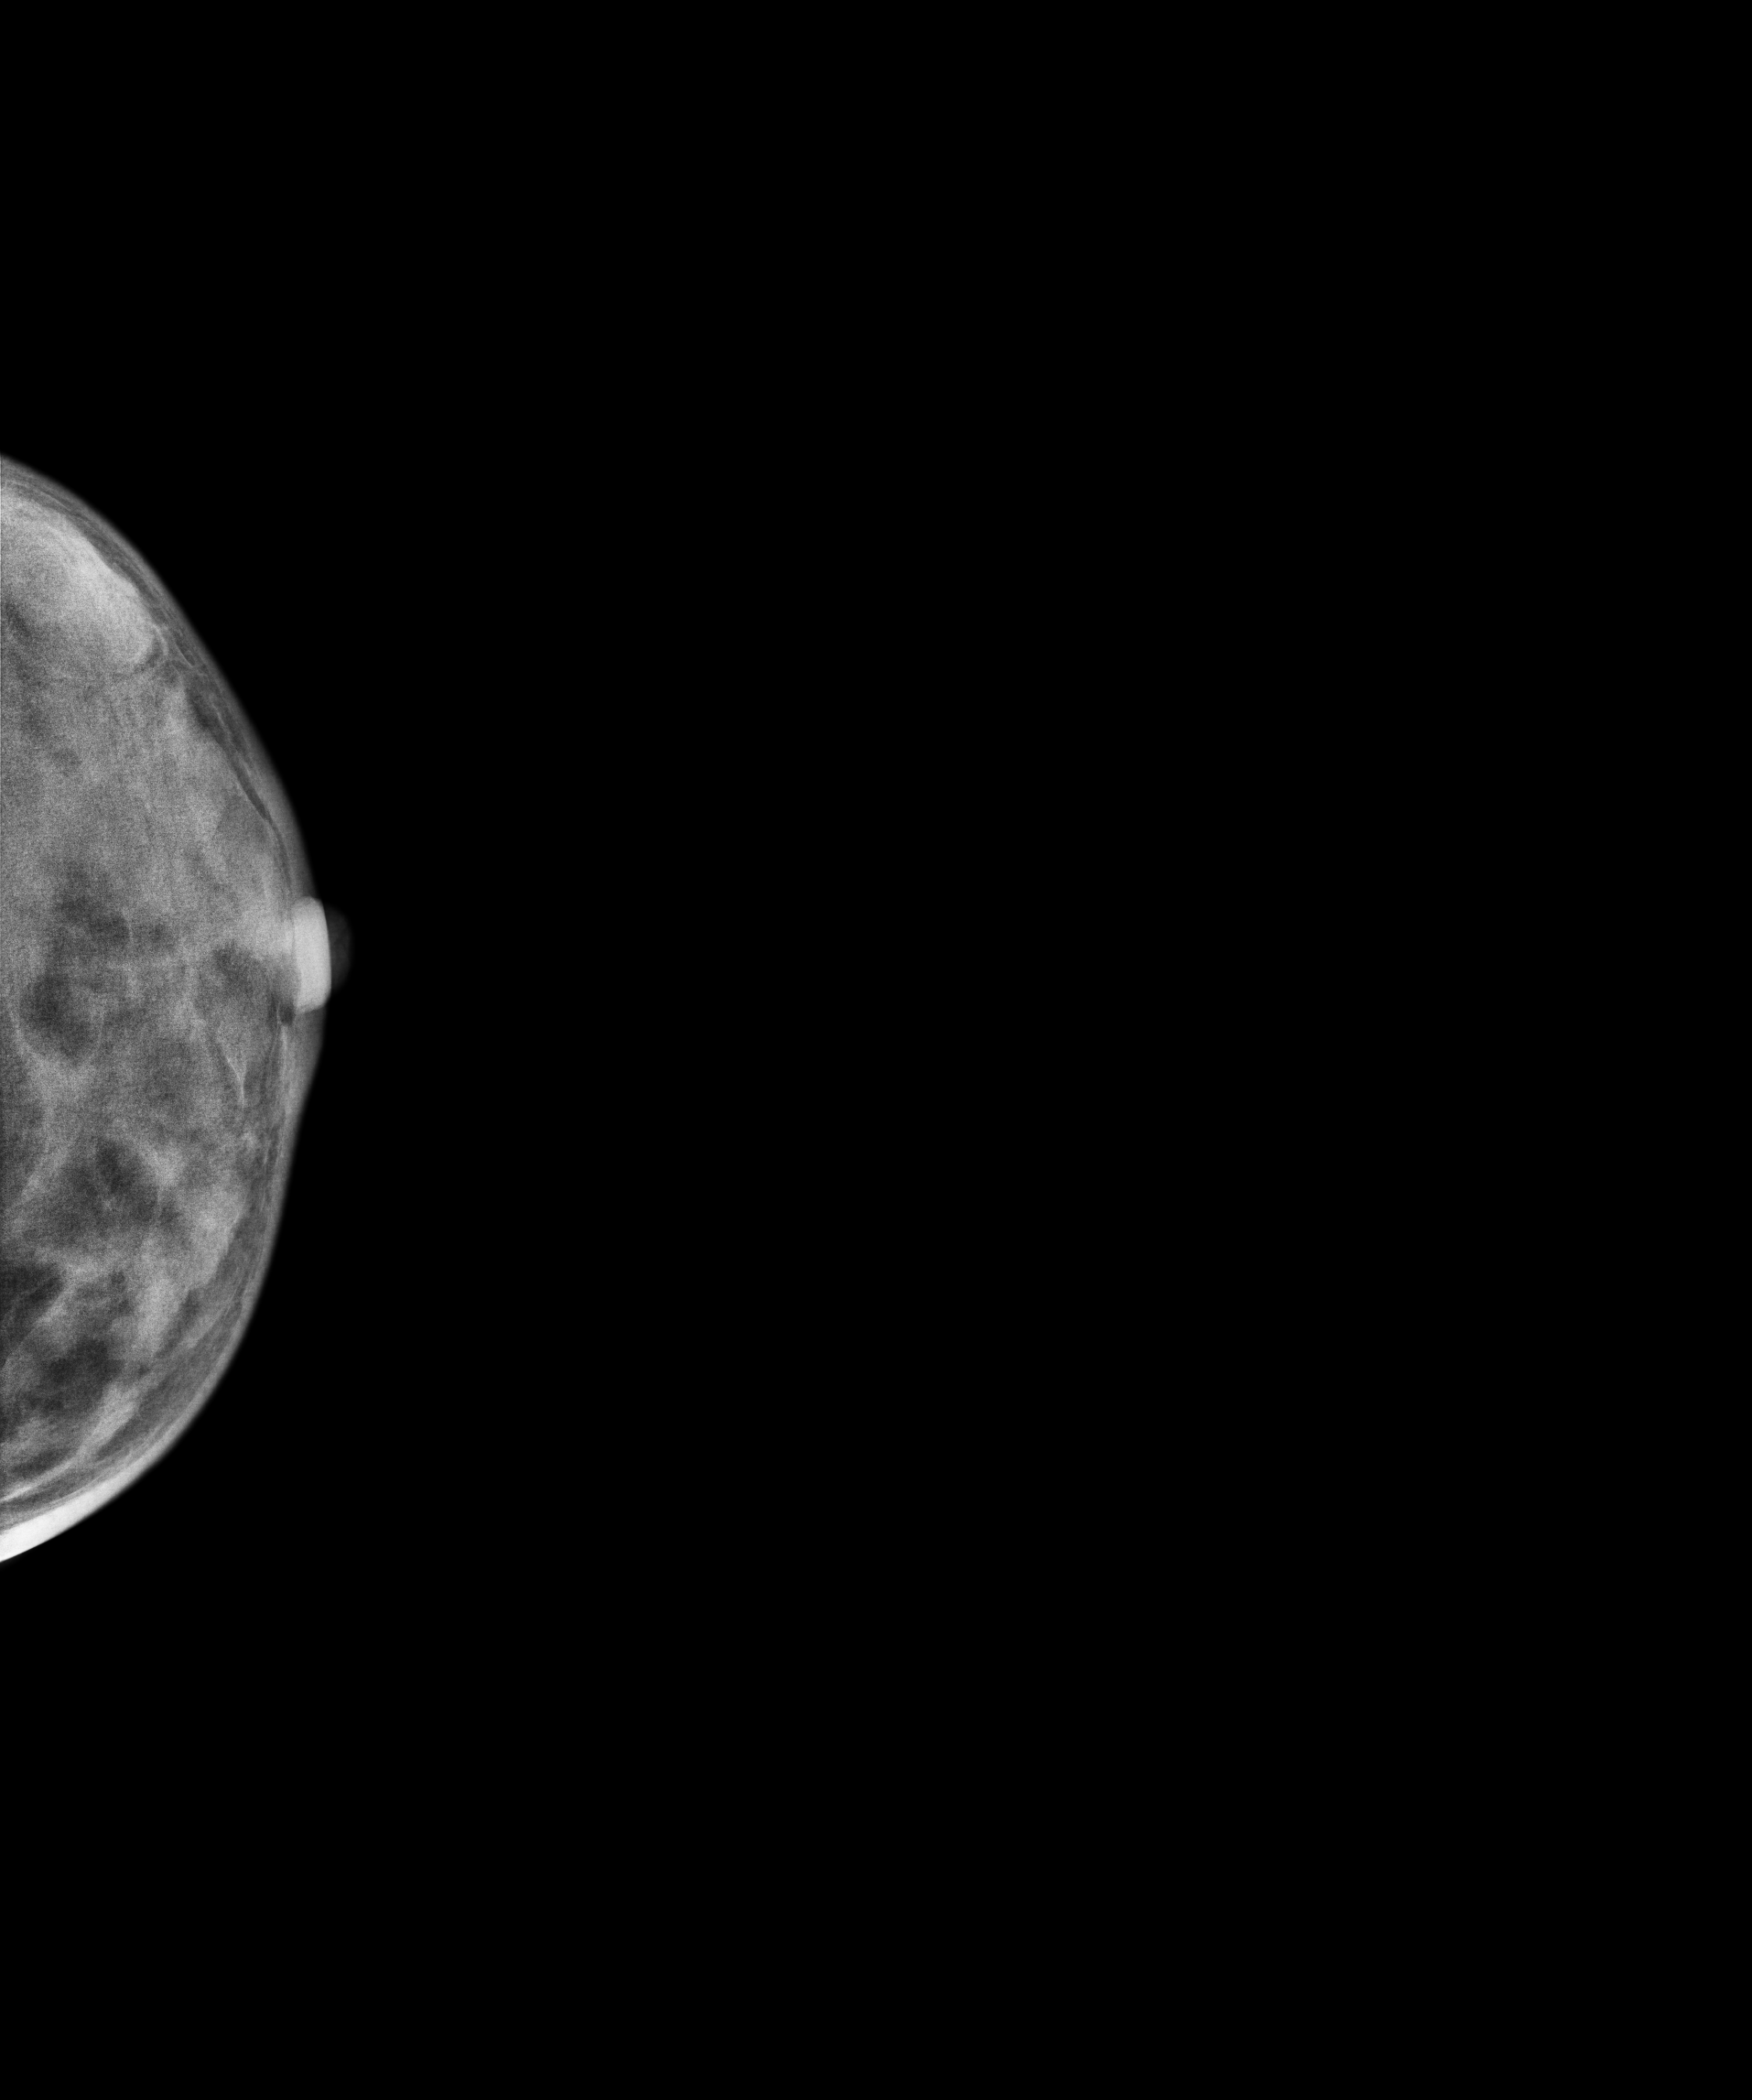
Mammogram — left CC. Patient age 33.
This breast has a mass, pathology-confirmed malignant.